Mammogram, right breast, MLO view. 30-year-old patient.
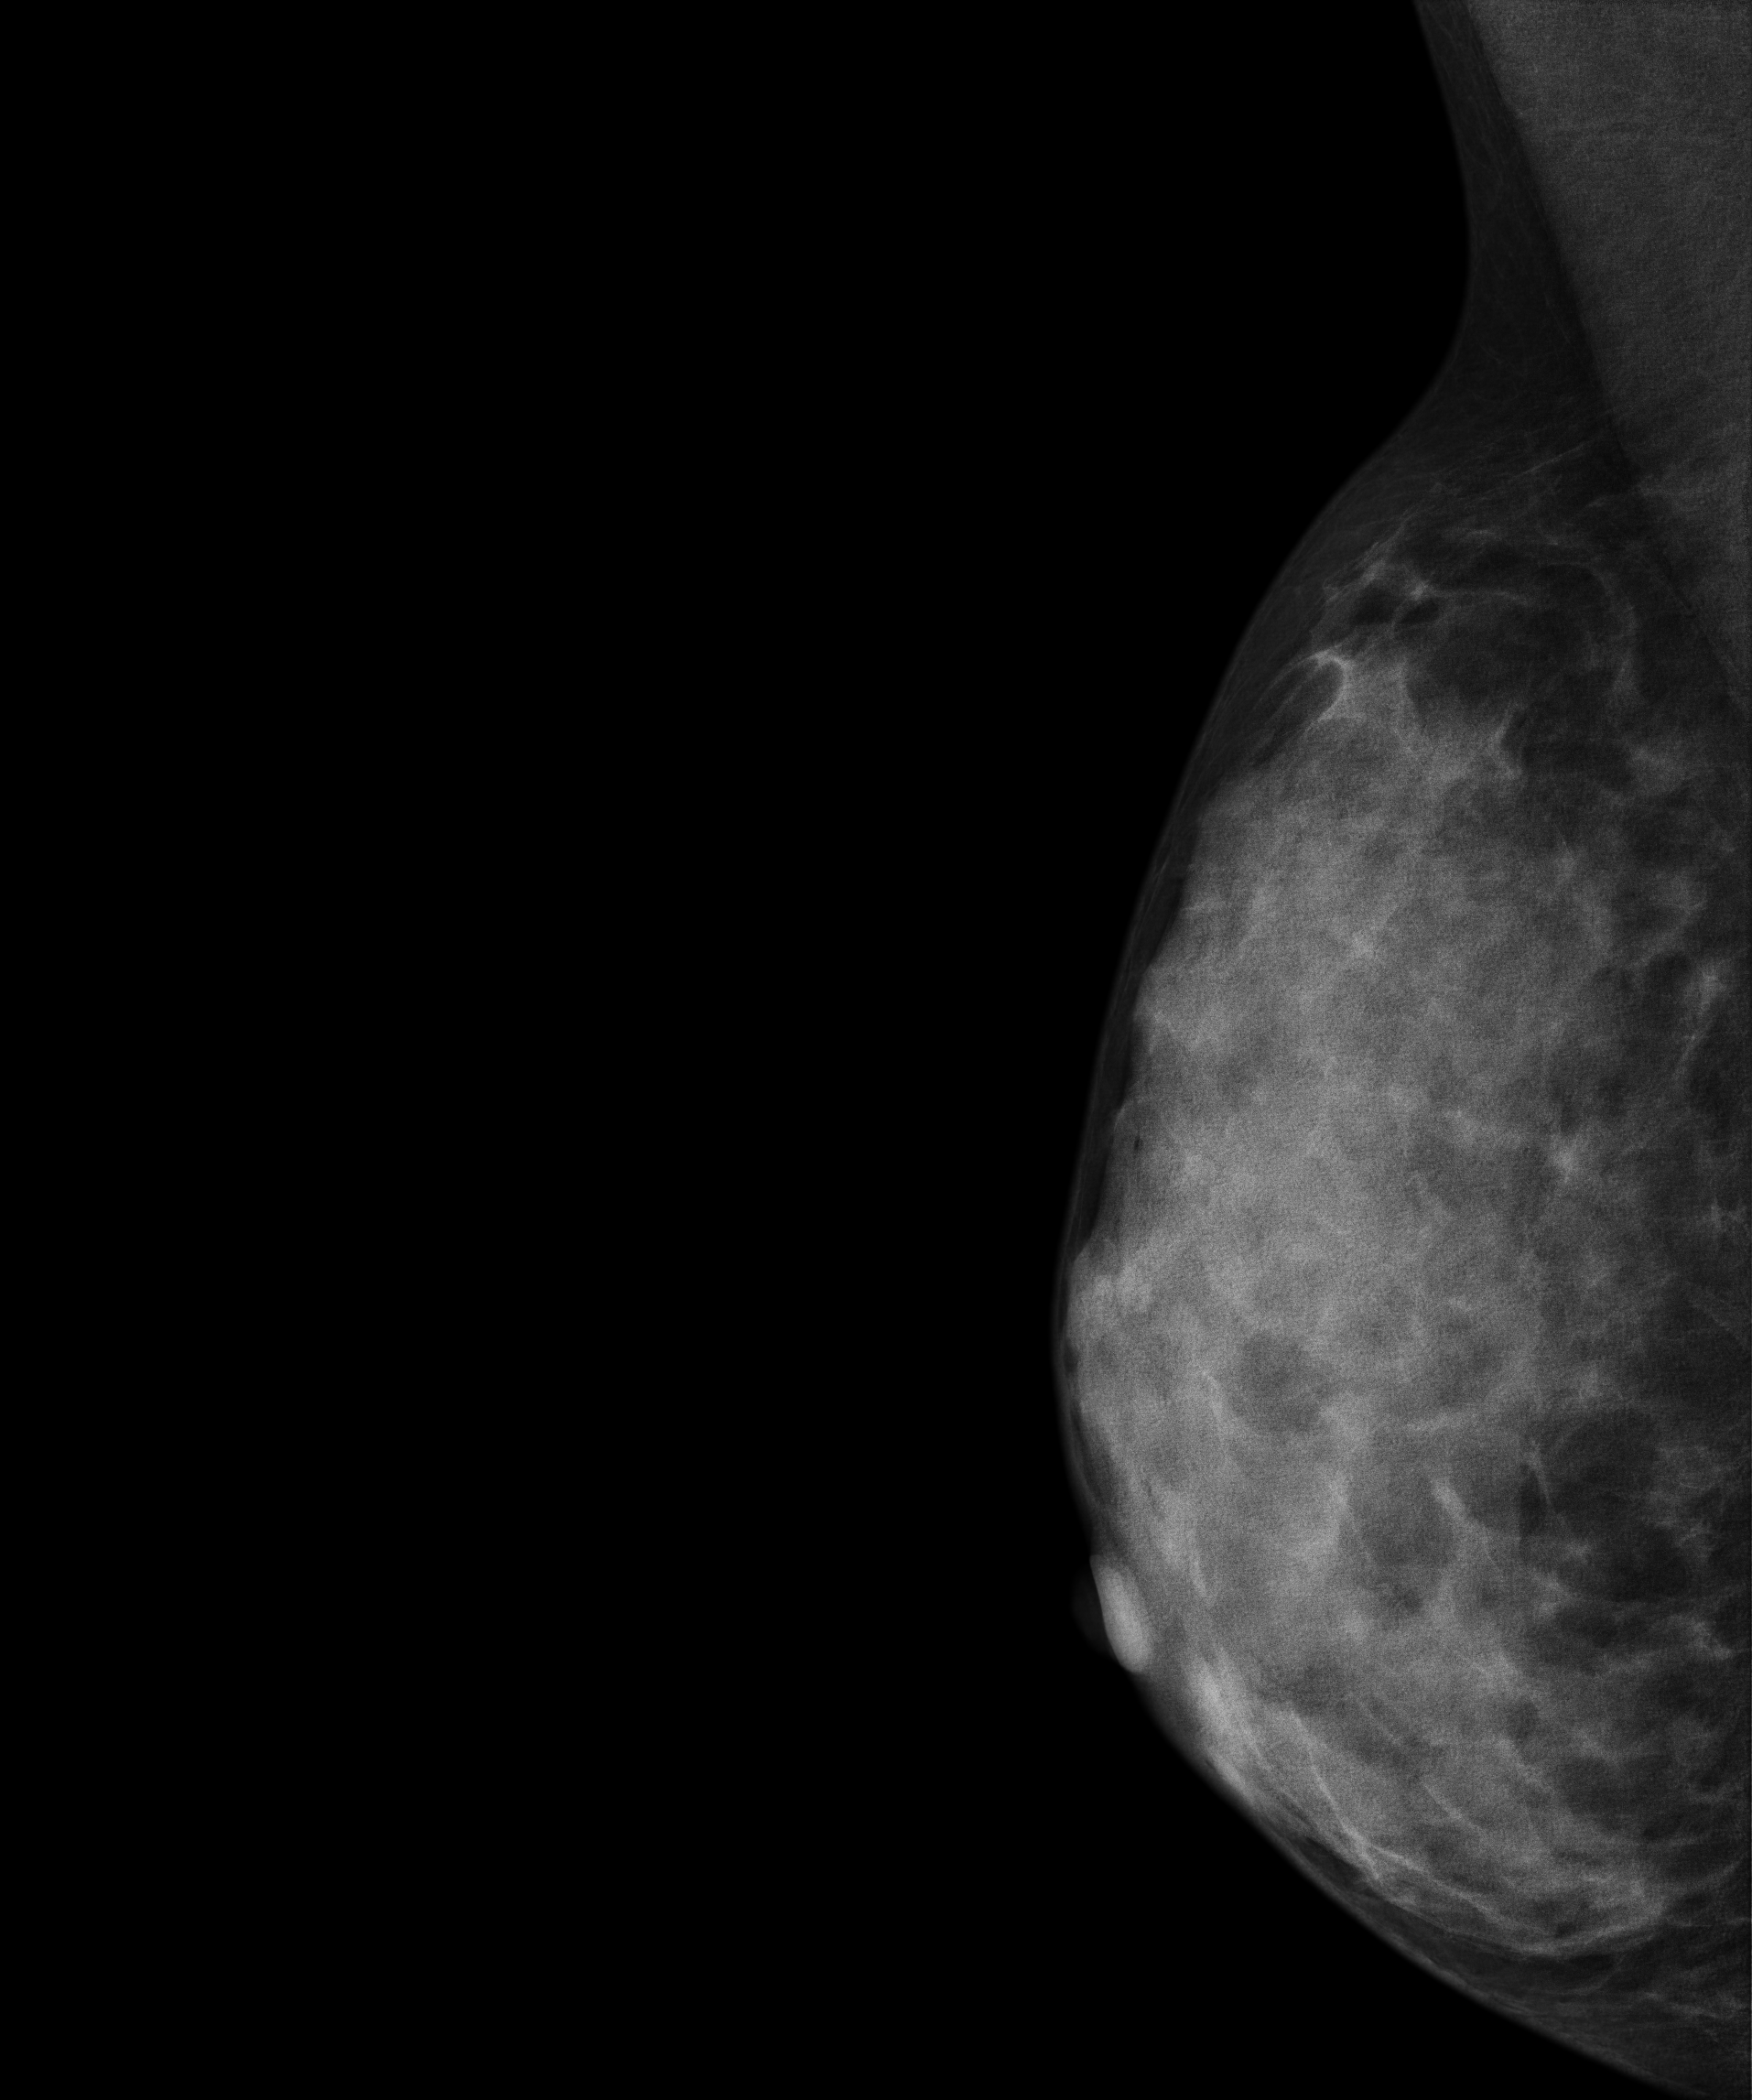
Contralateral breast — no documented abnormality on this side.